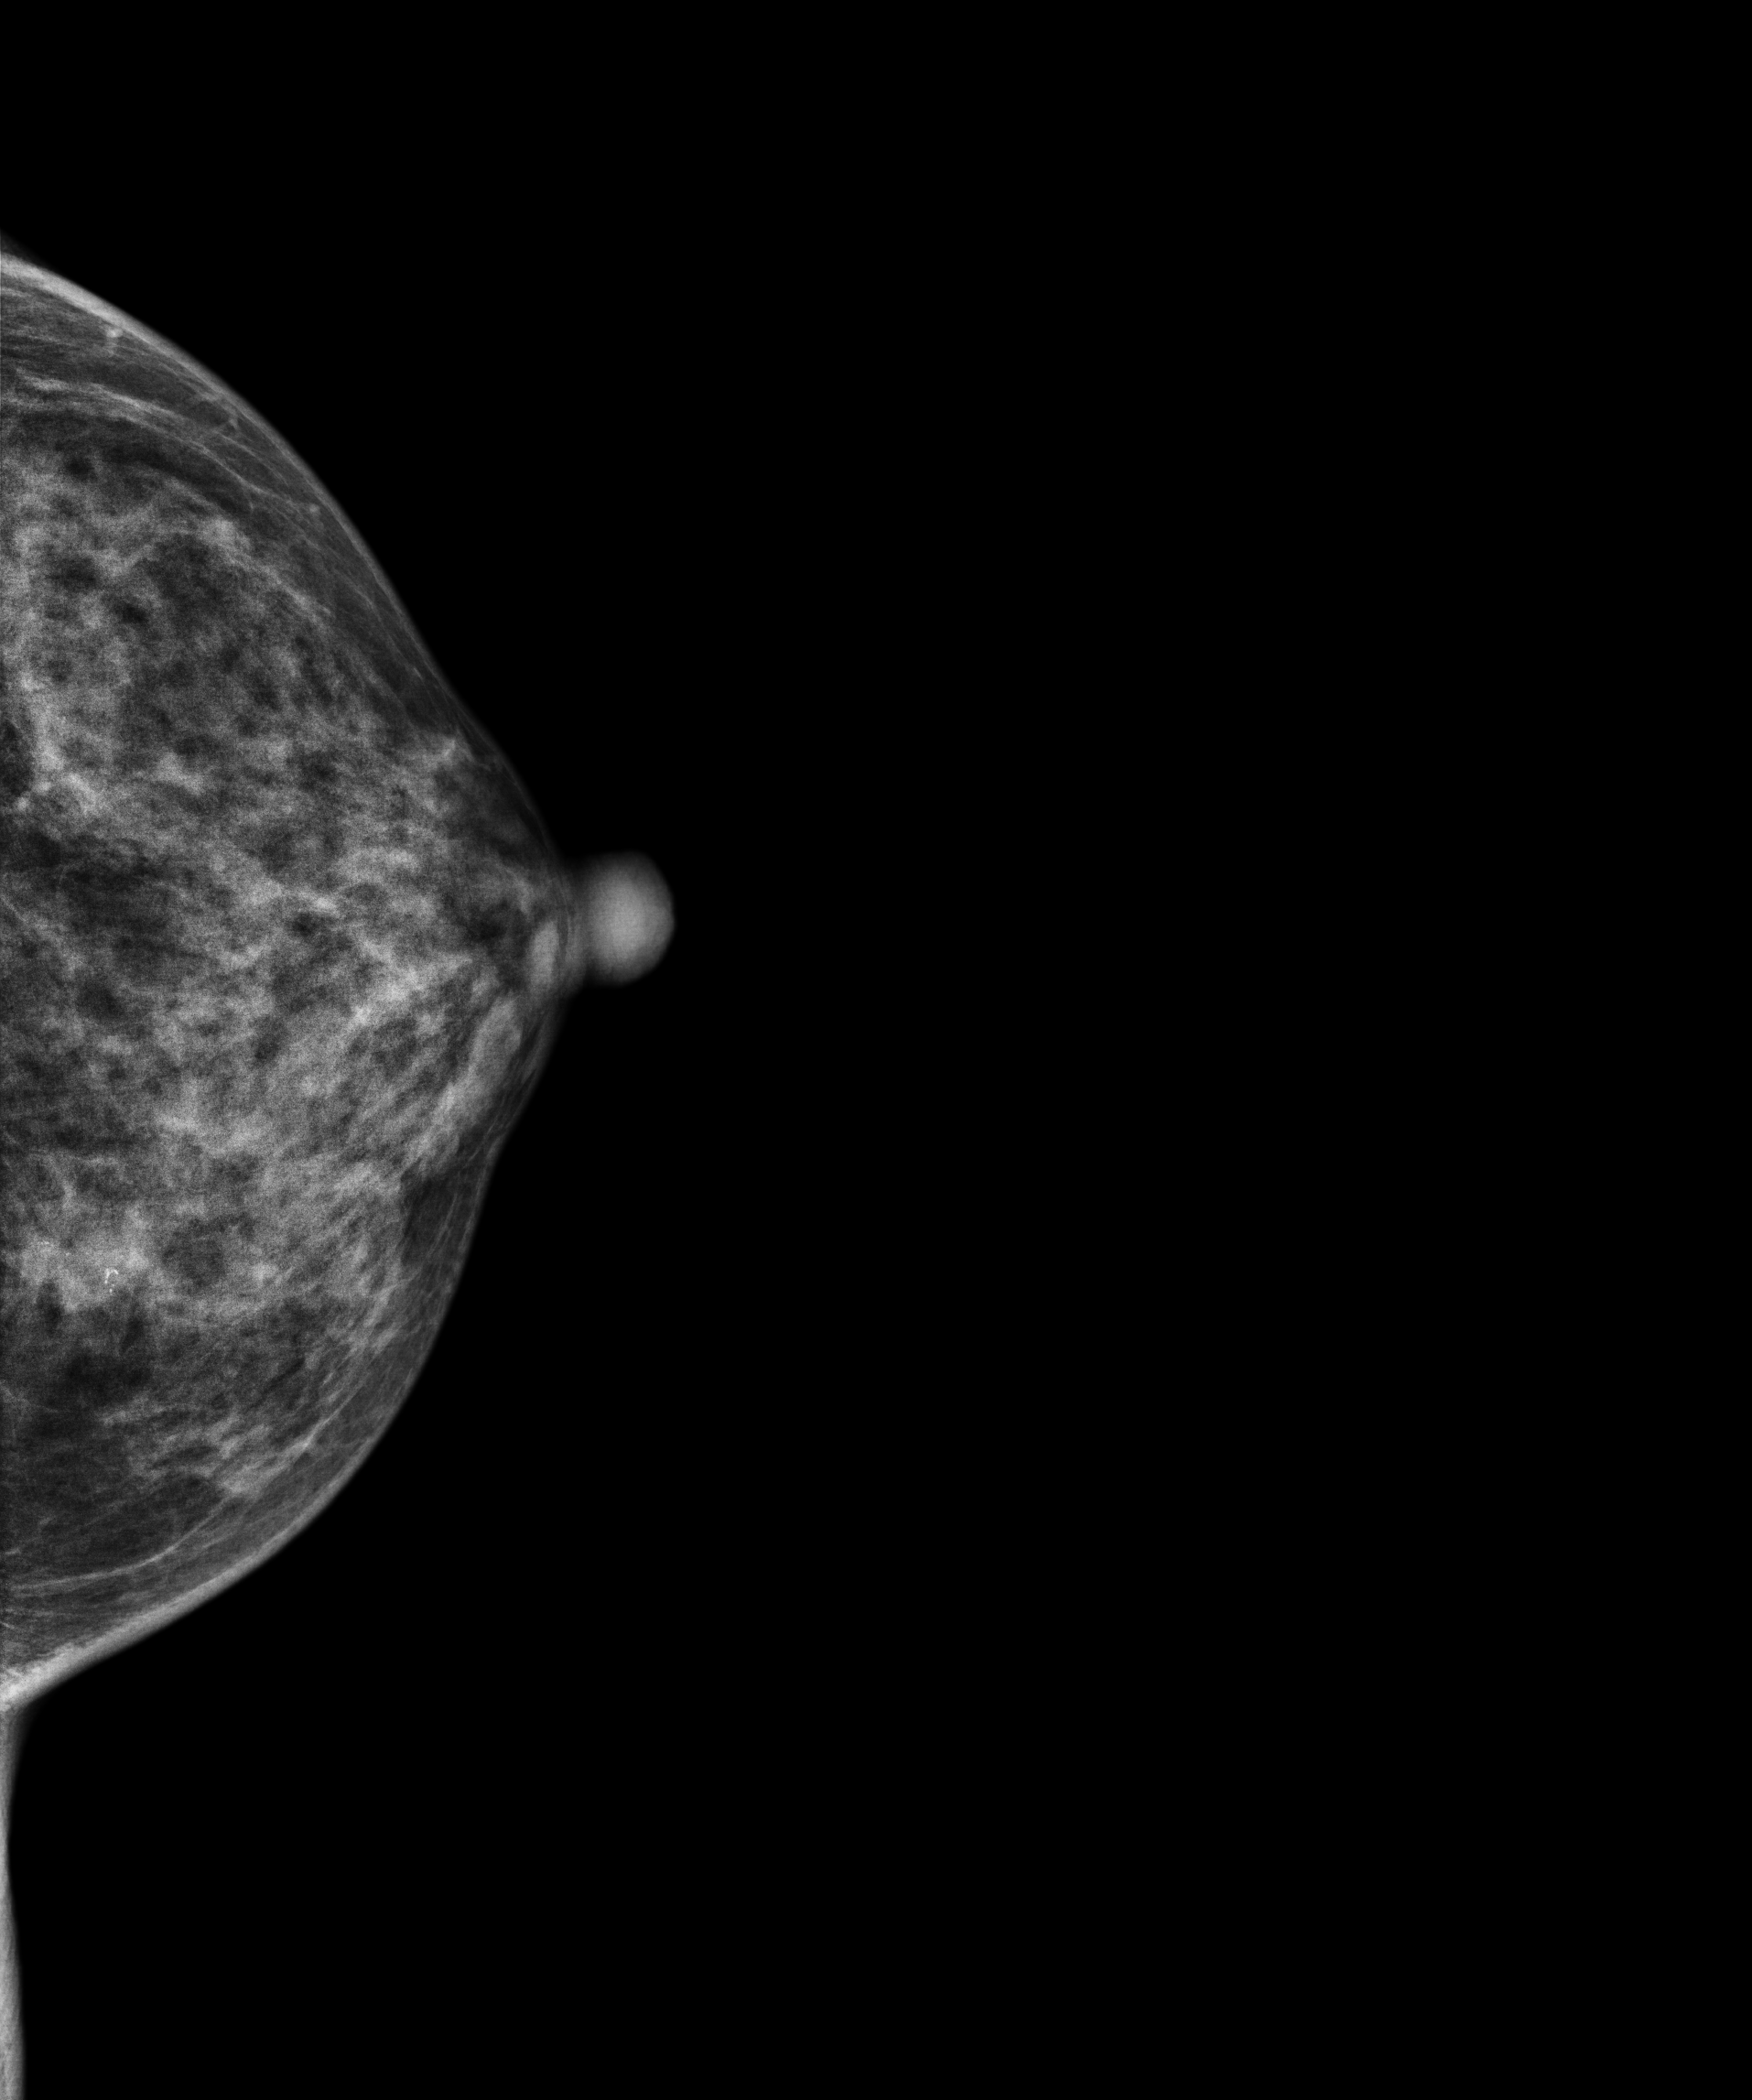
Mammogram, left breast, CC view. 45 y/o patient.
This breast has a mass and calcifications, pathology-confirmed malignant.